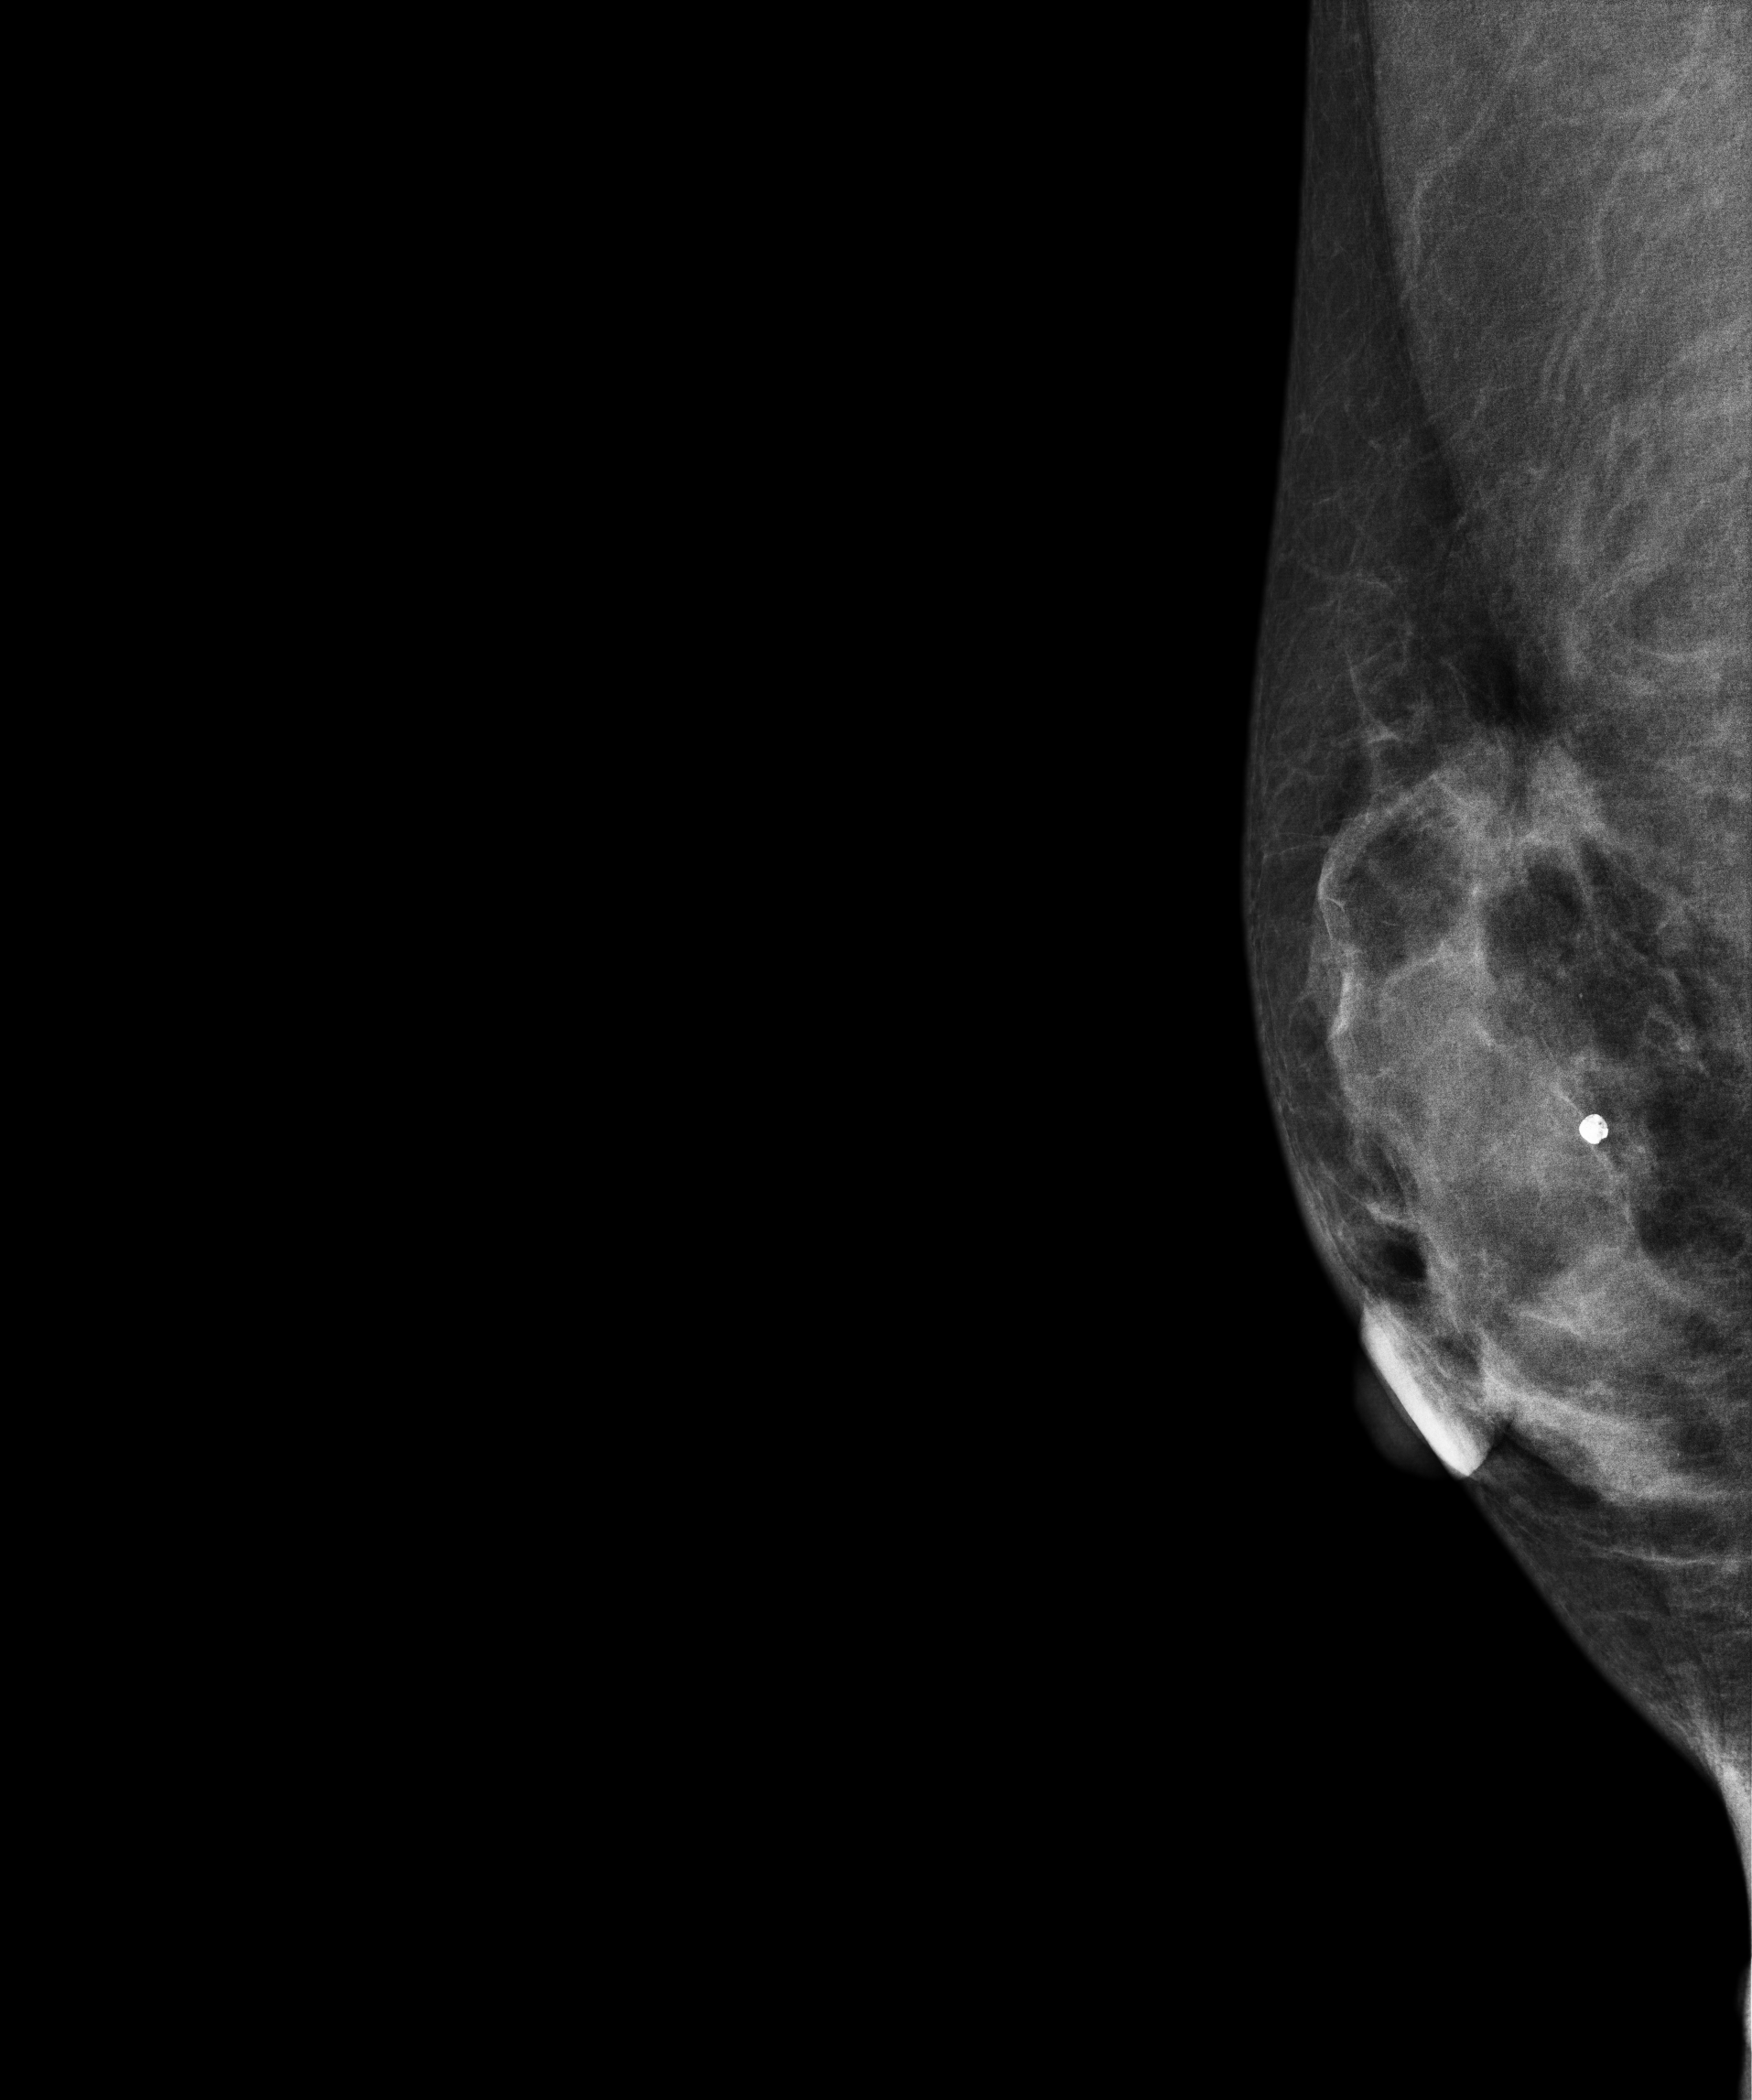
Mammogram — right MLO. 35-year-old patient.
This breast has a mass, pathology-confirmed malignant. Molecular subtype: luminal B.